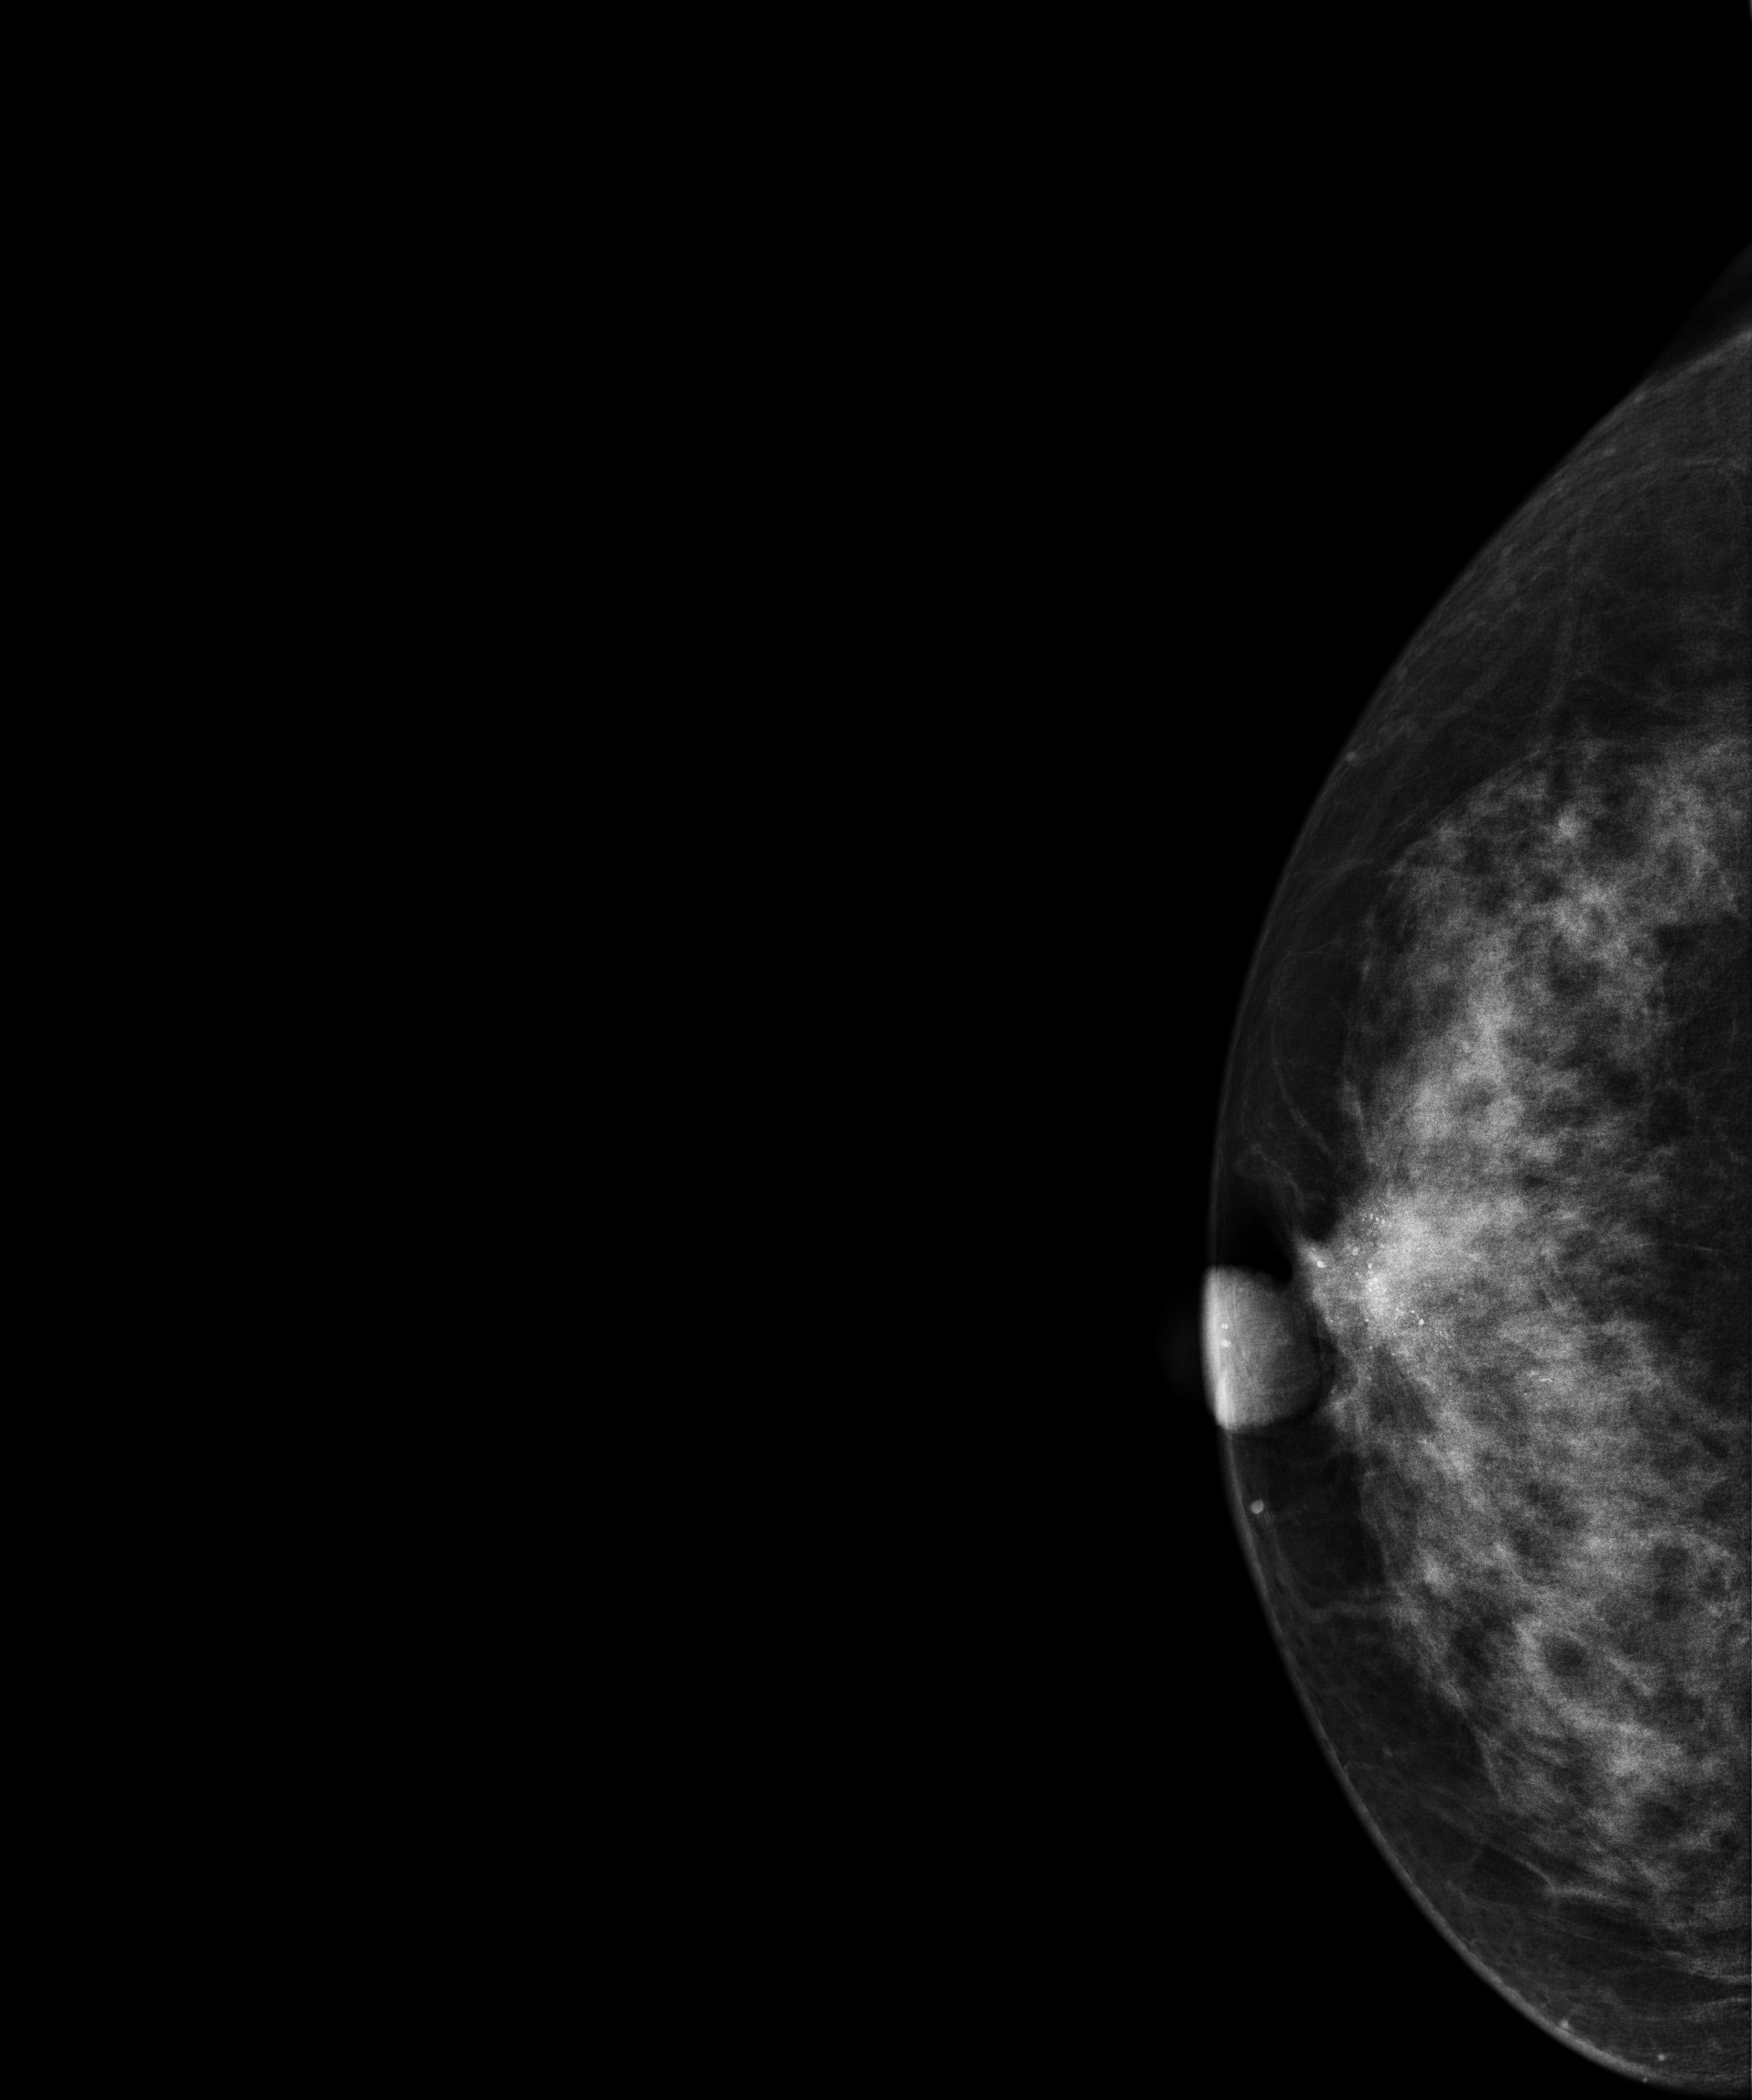
Mammogram — right CC. 60-year-old patient.
This breast has calcifications, histologically confirmed malignant.